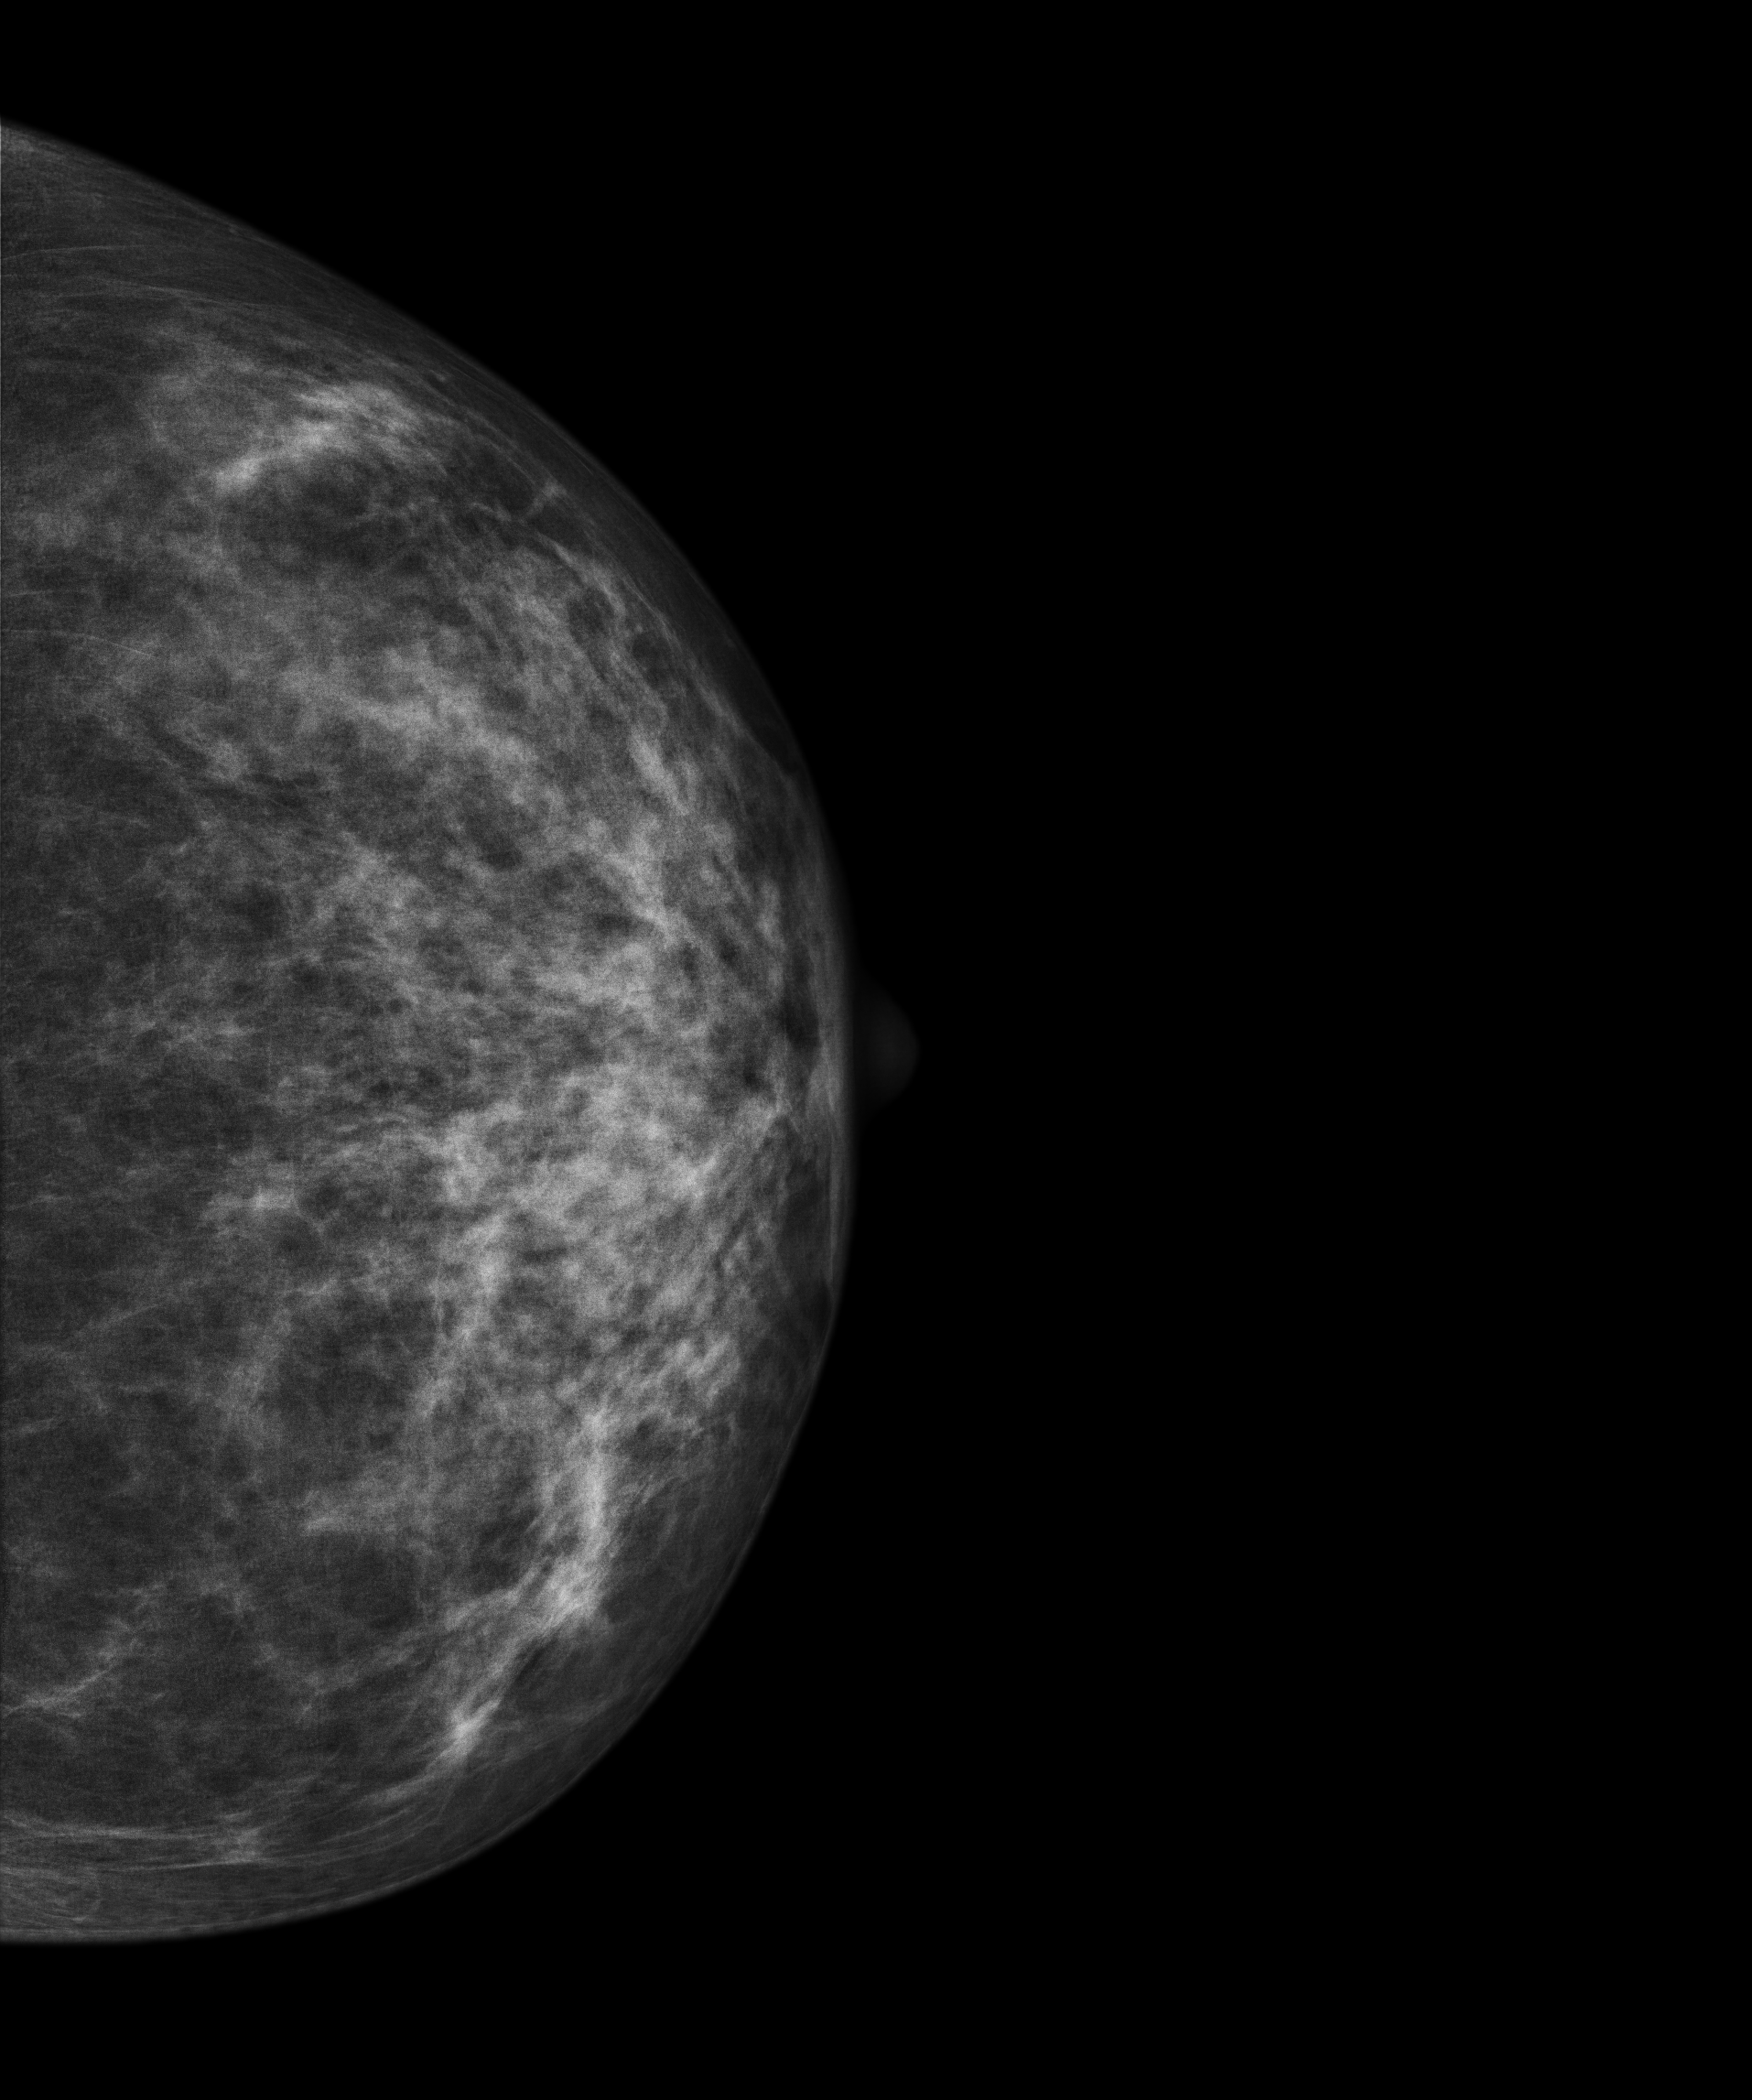
Digital mammography. Left breast, CC projection. 43-year-old patient.
Contralateral breast — no documented abnormality on this side.